Right-breast mammogram, medio-lateral oblique. Patient age 54.
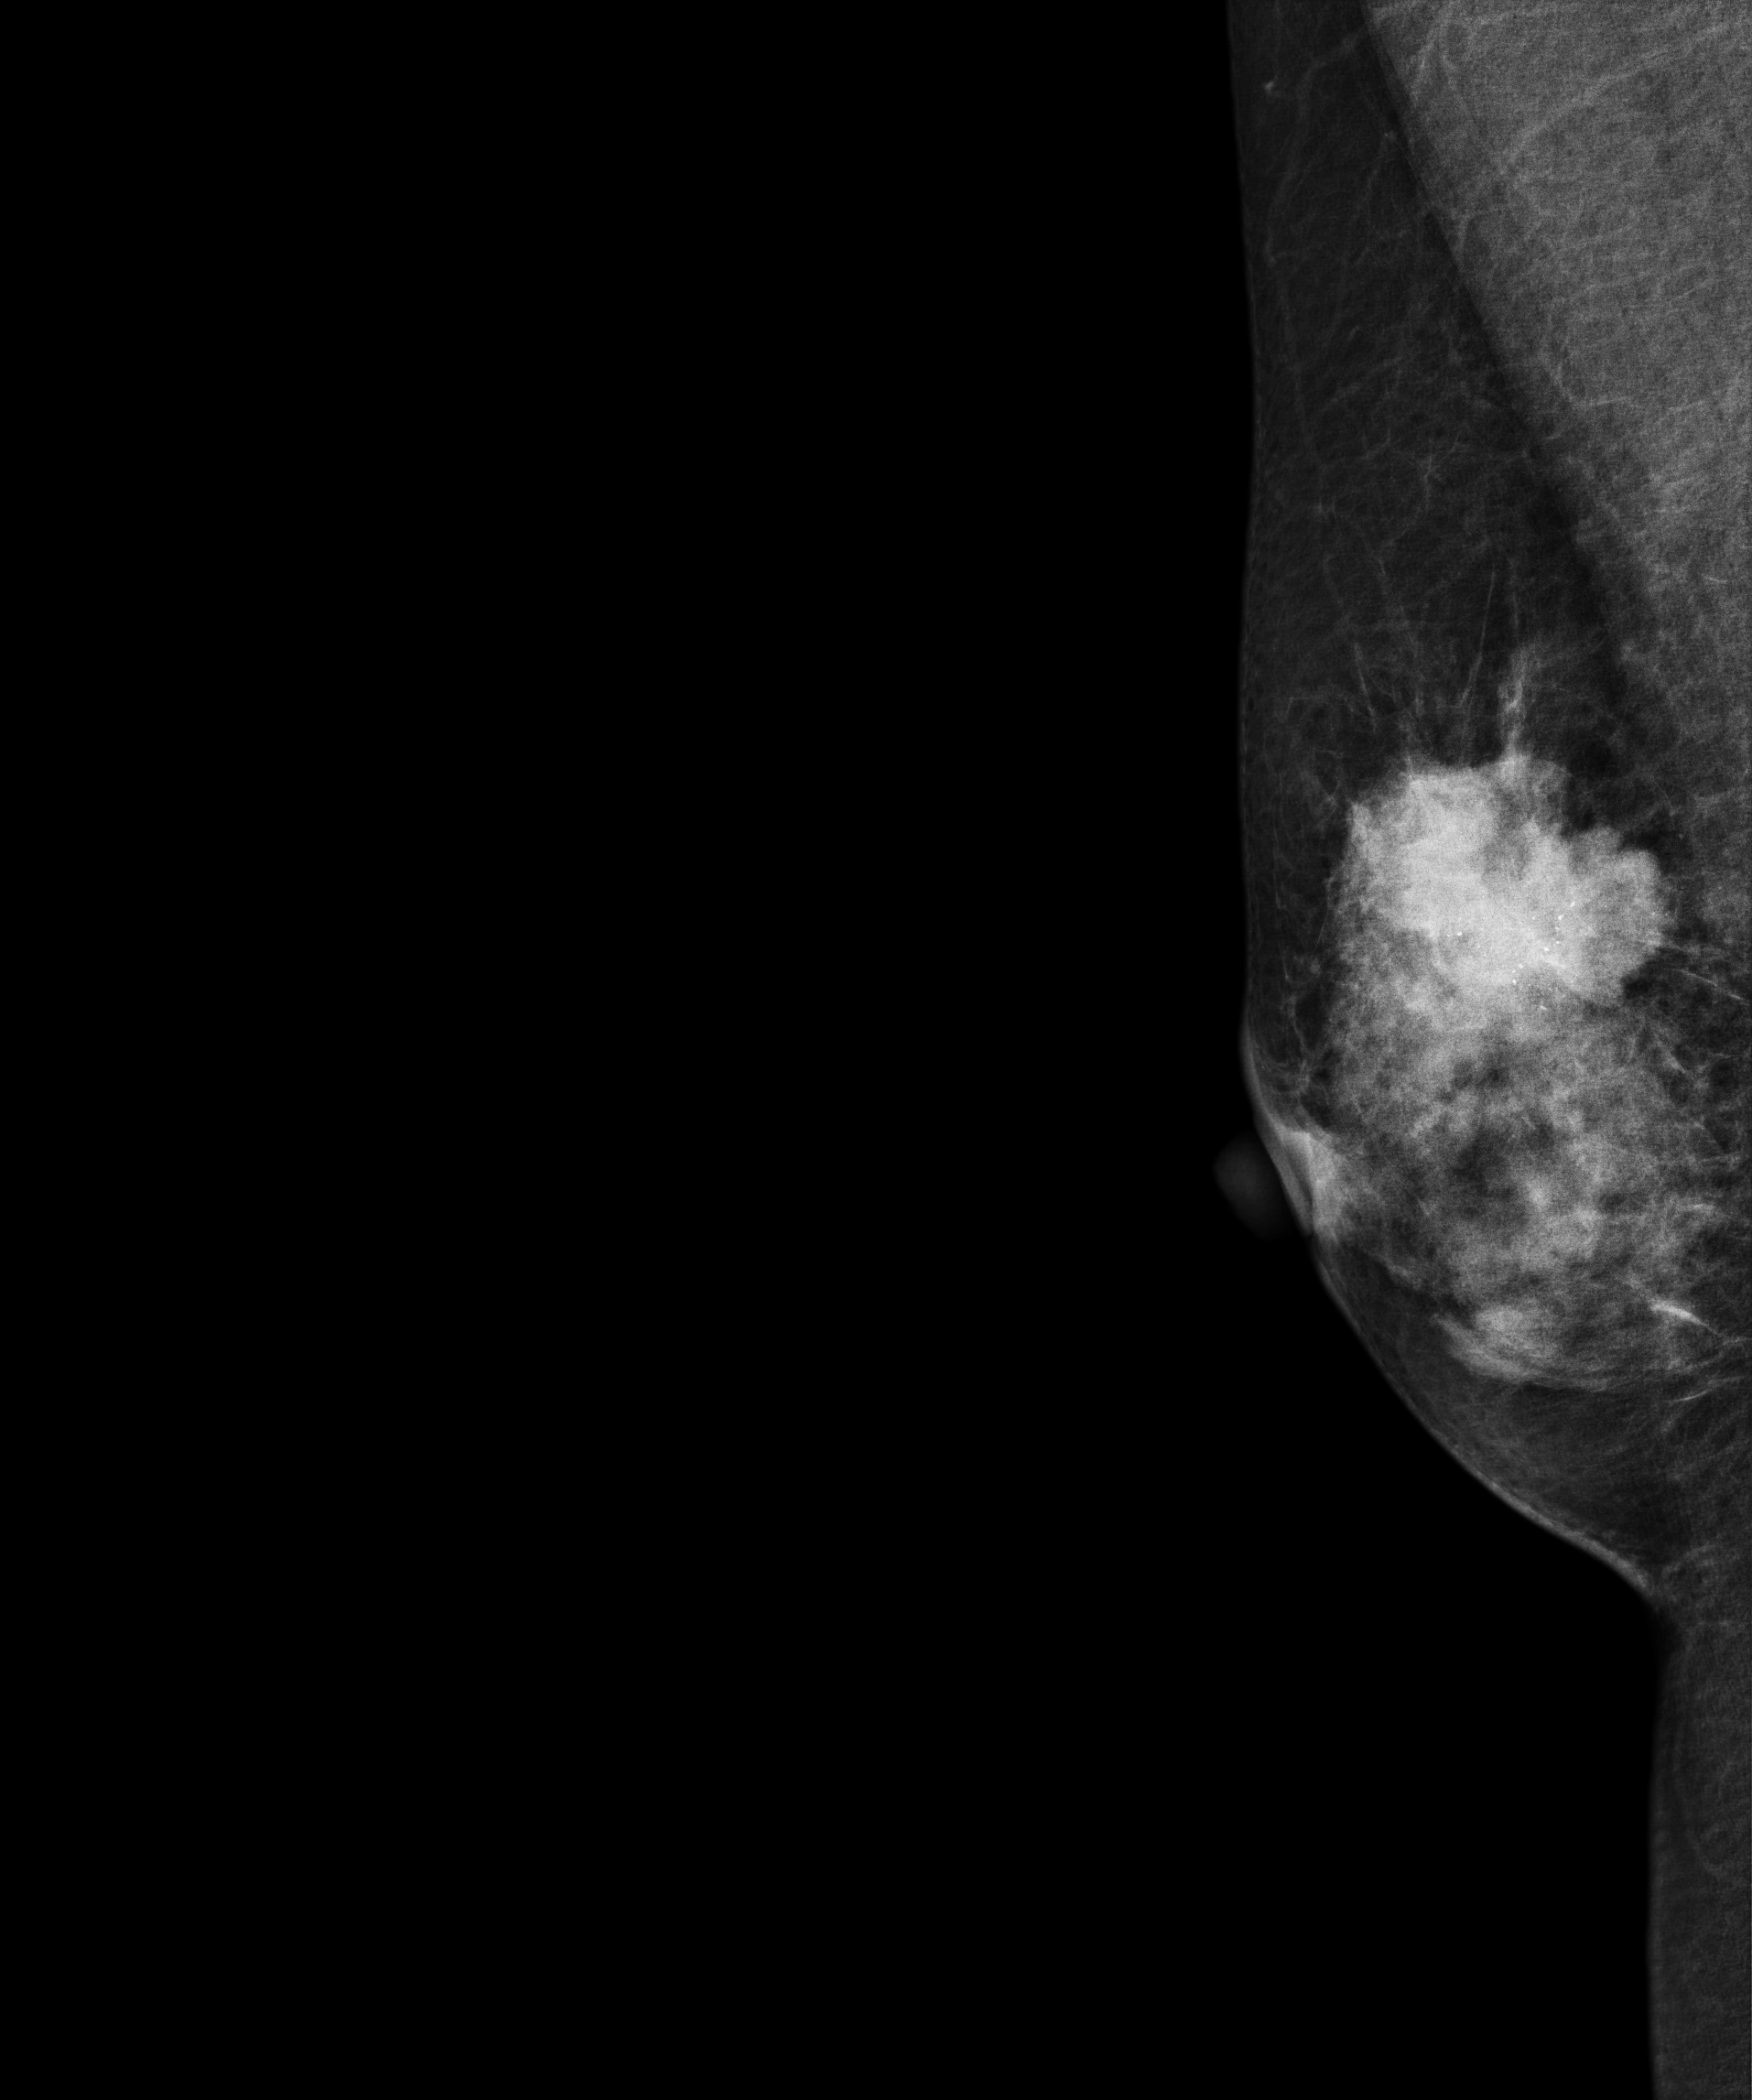
This breast has a mass and calcifications, biopsy-confirmed malignant. Molecular subtype: luminal B.